Mammogram, right breast, cranio-caudal view. 54 y/o patient.
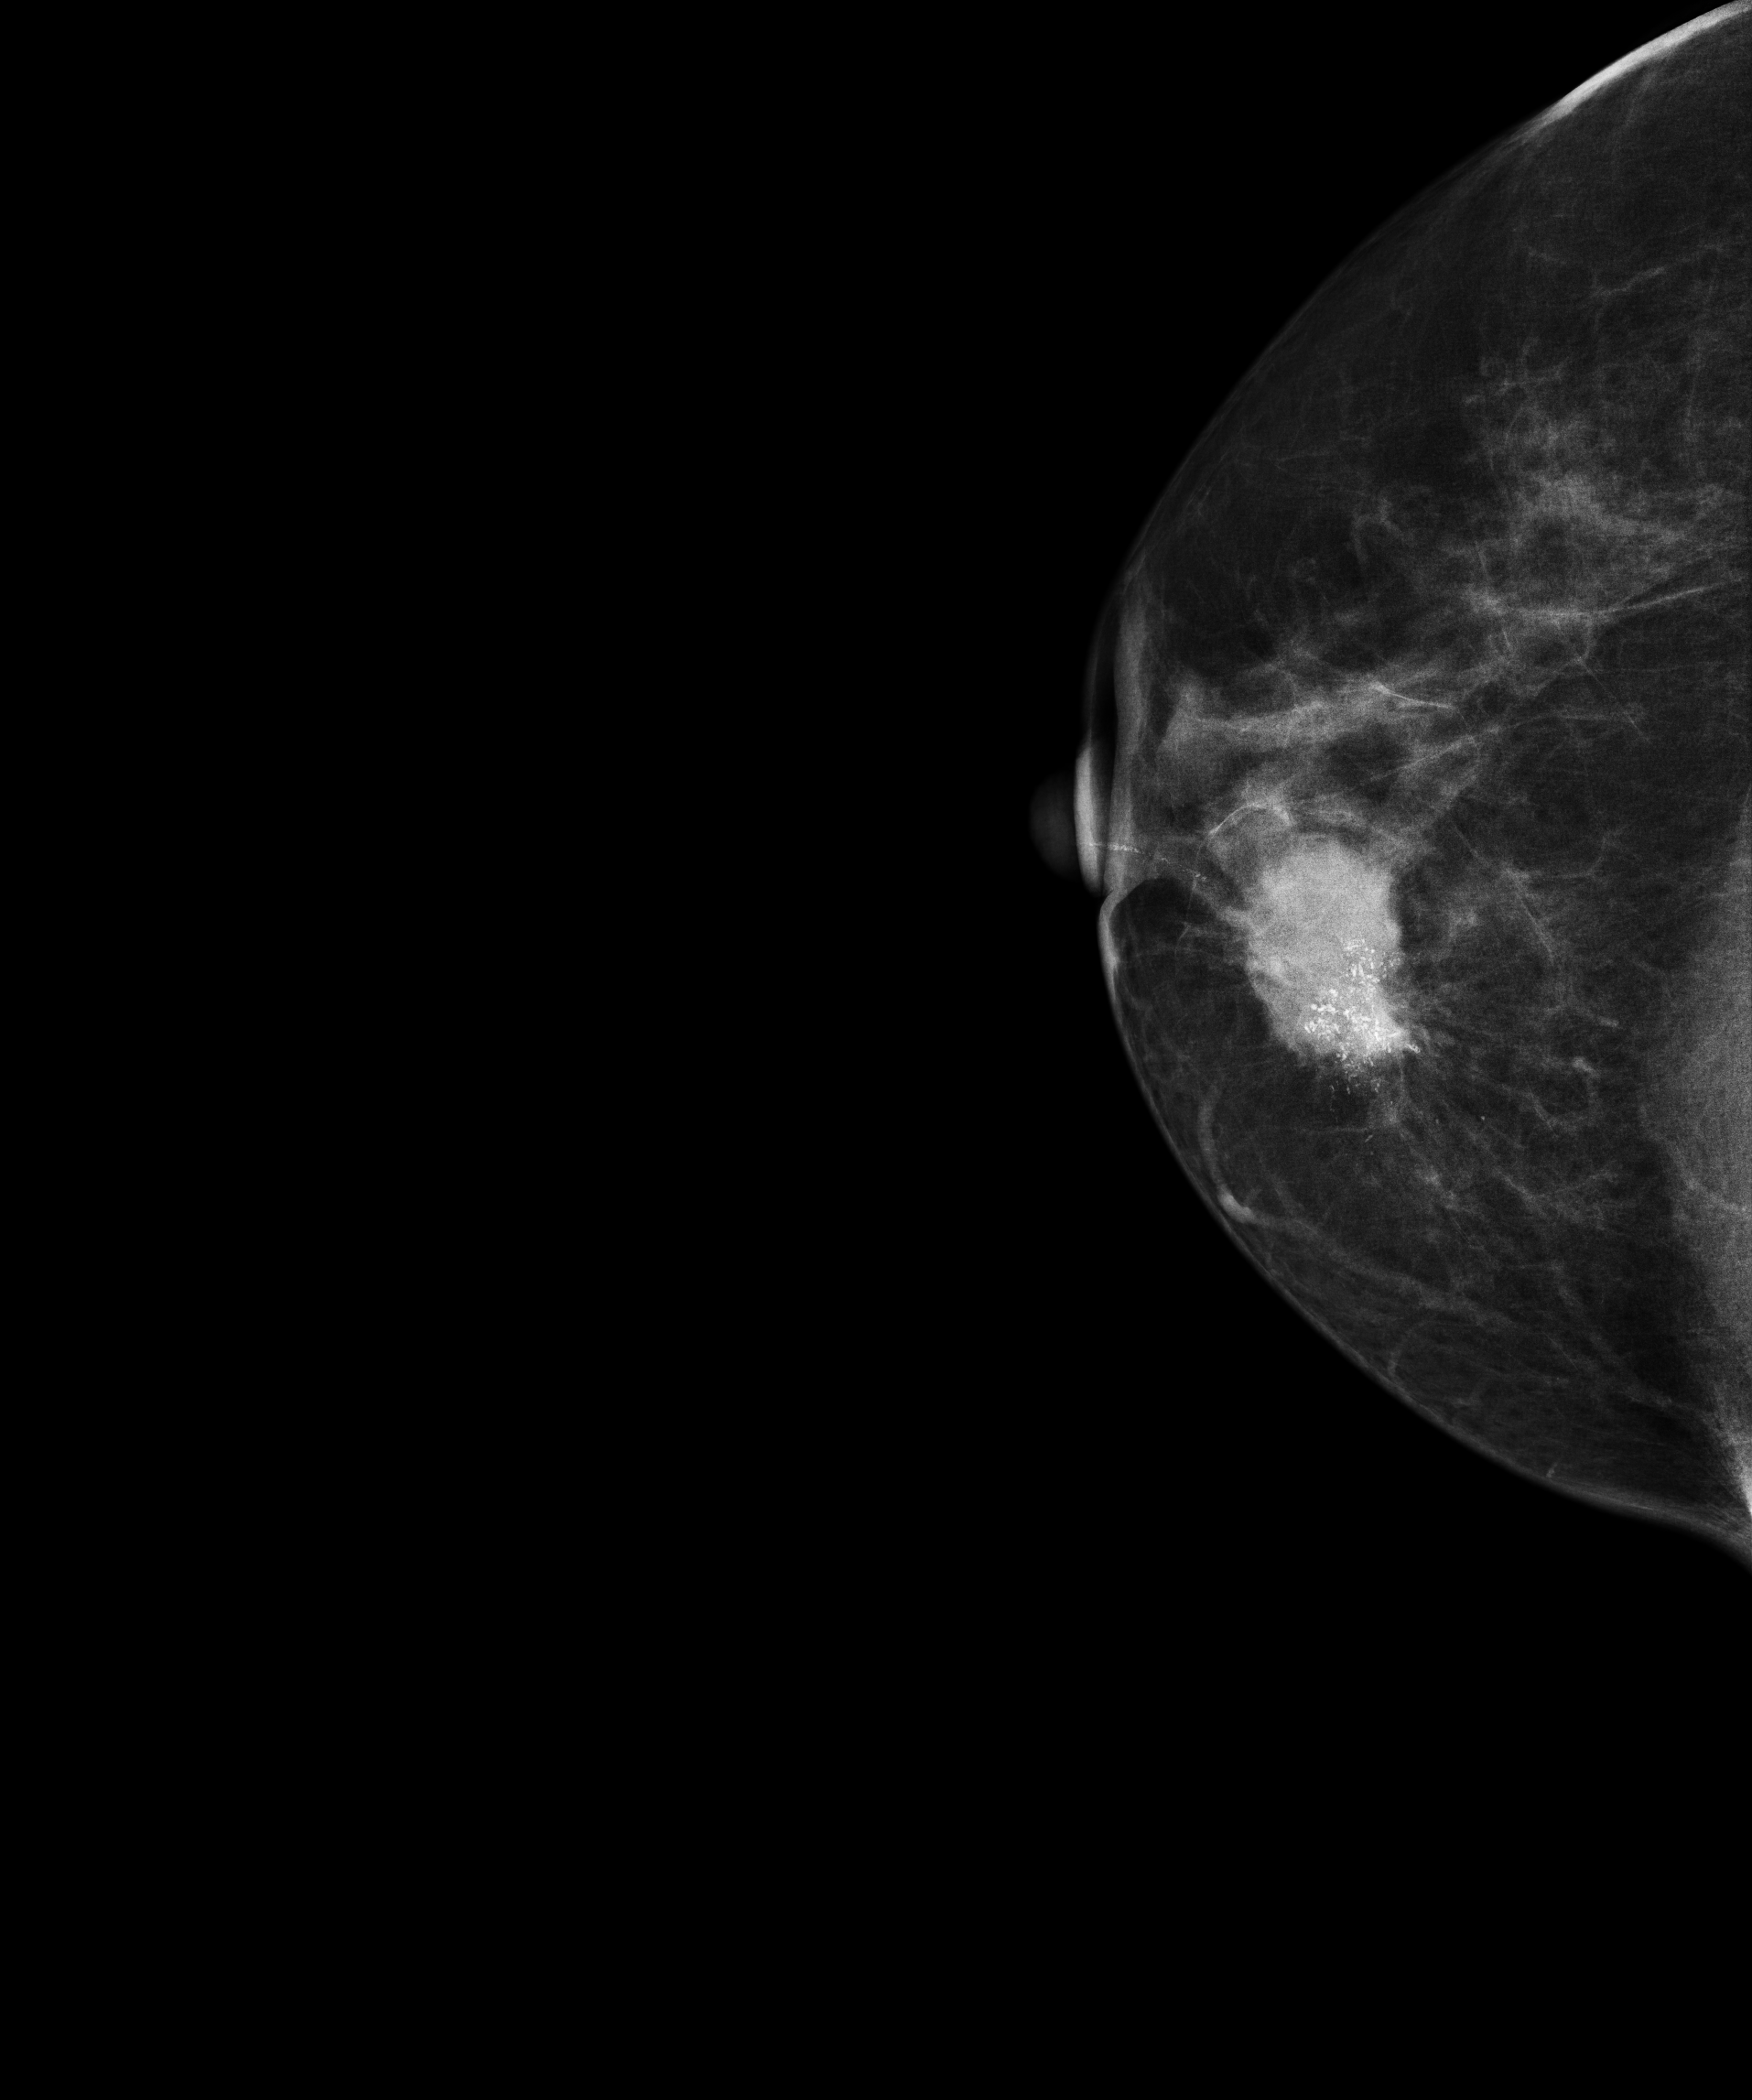
This breast has a mass and calcifications, biopsy-proven malignant.